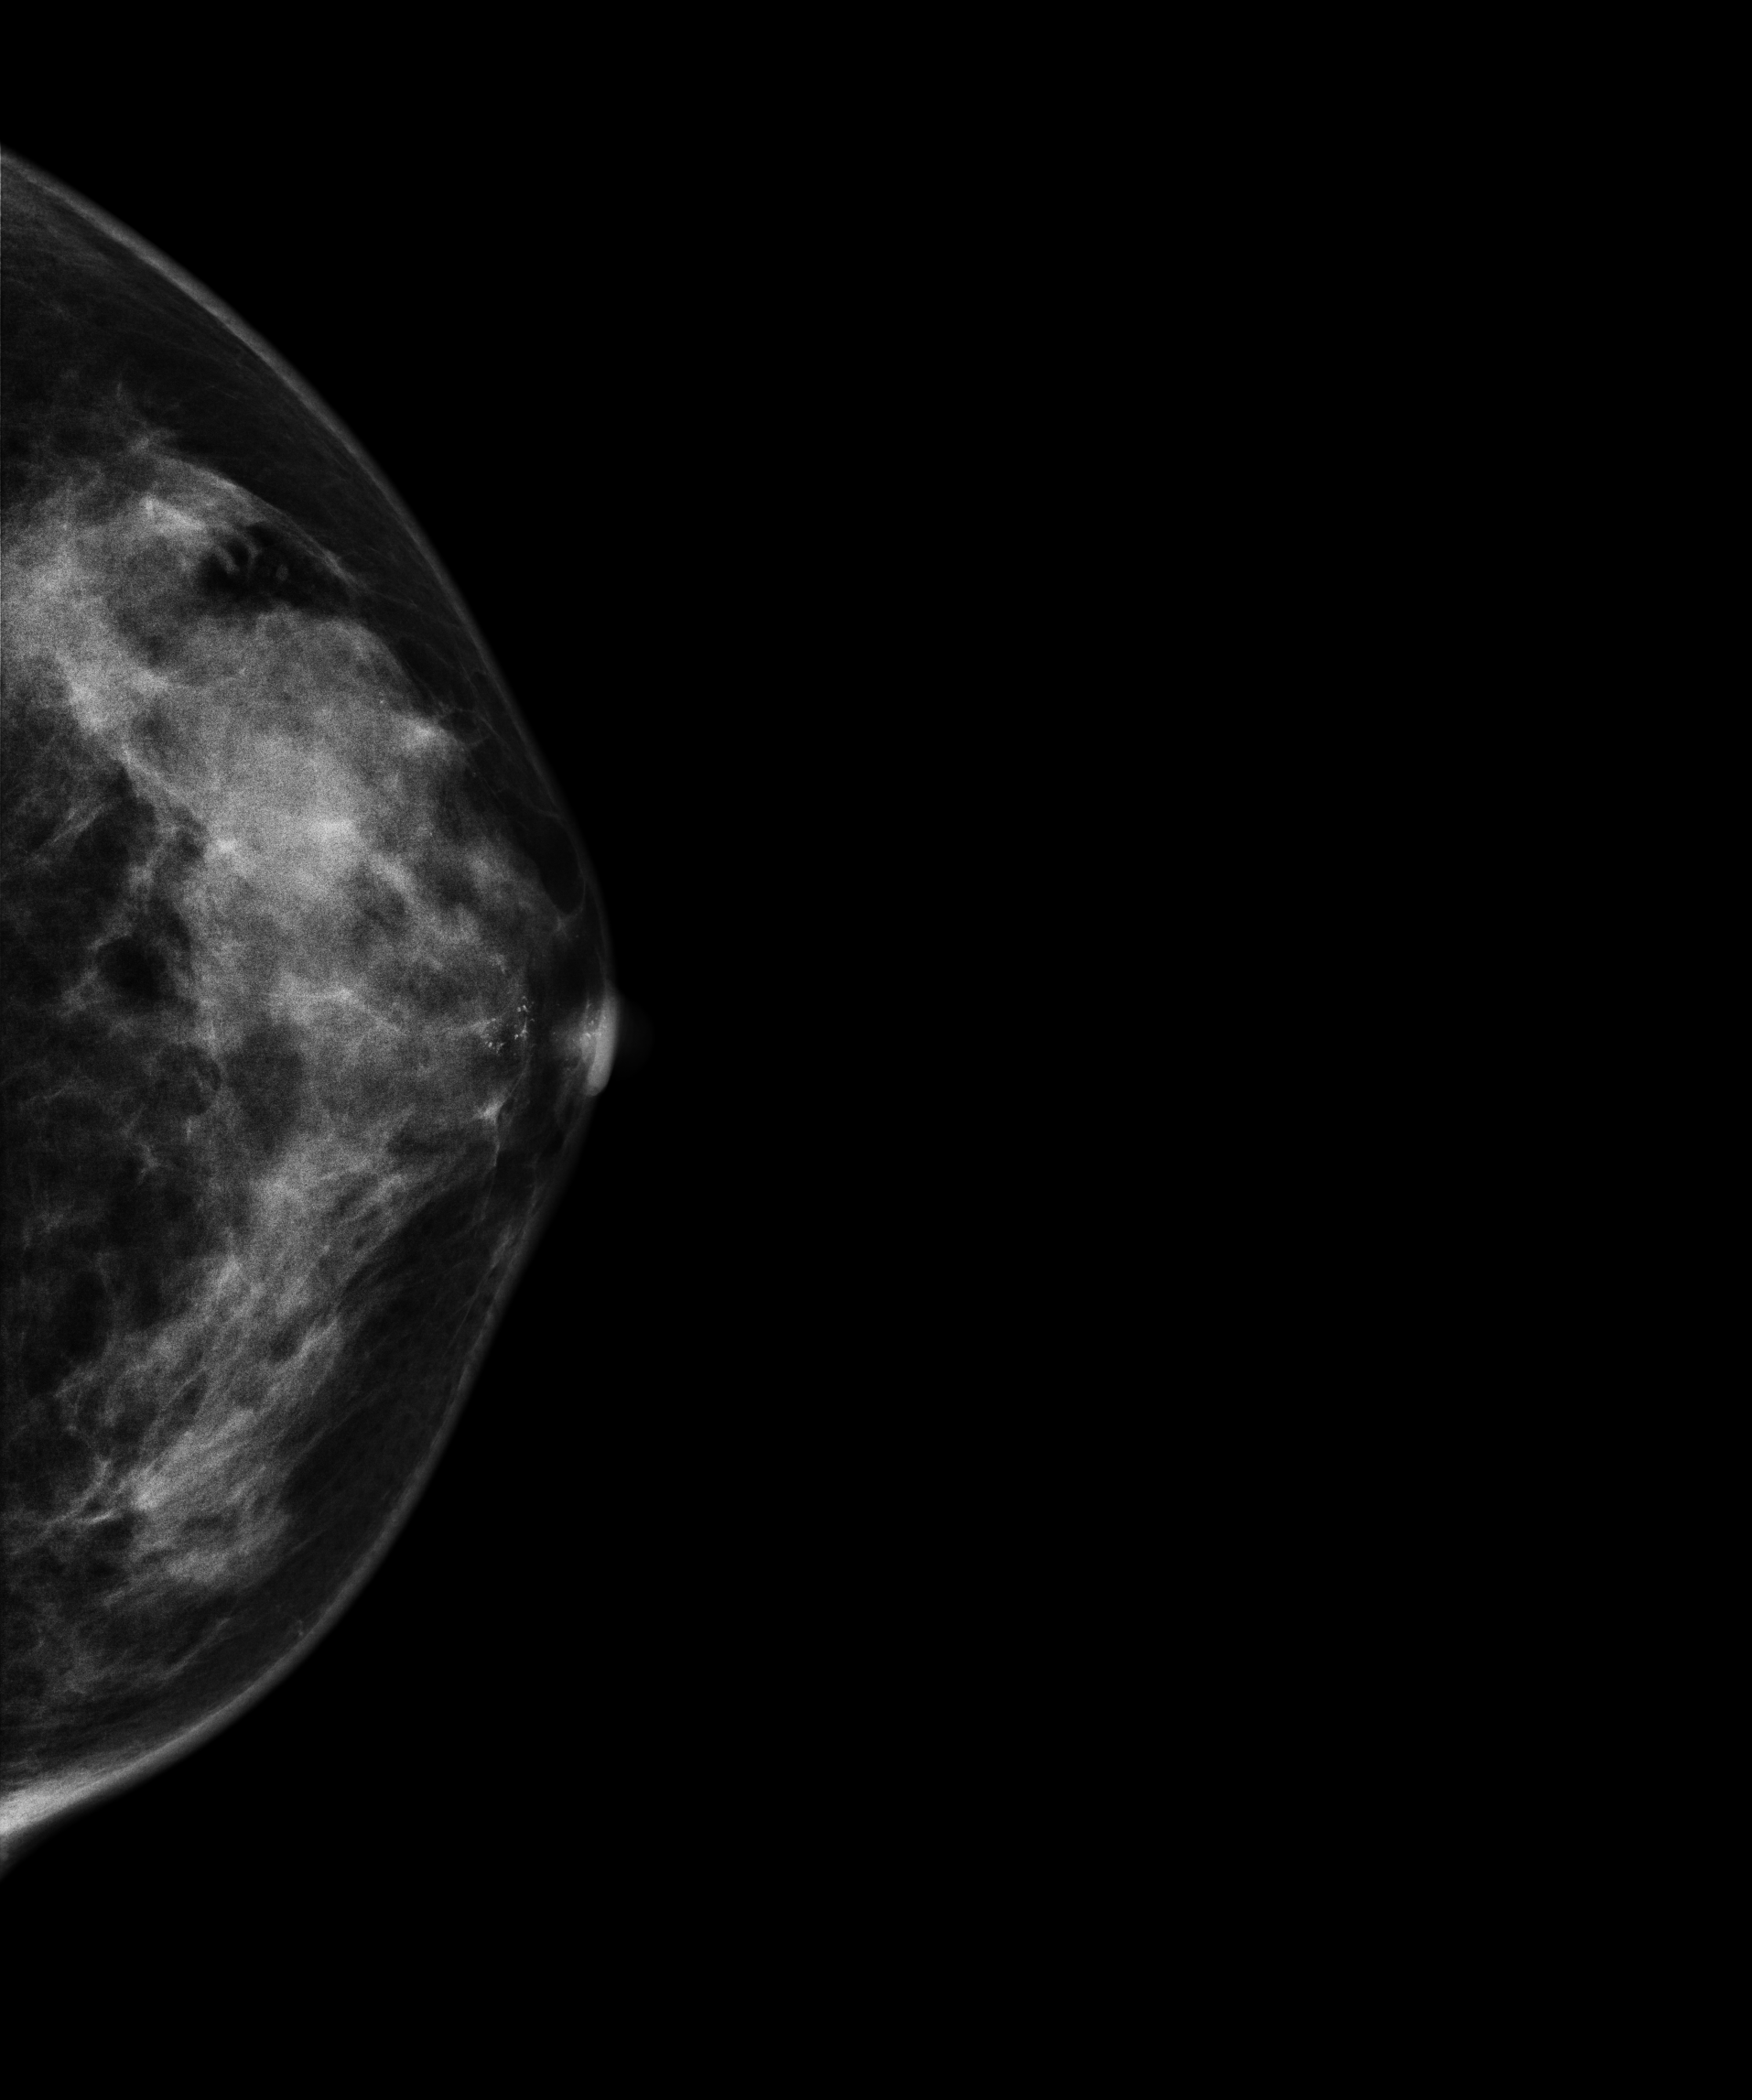
CC mammogram of the left breast. 41 y/o patient.
This breast has calcifications, biopsy-confirmed malignant.